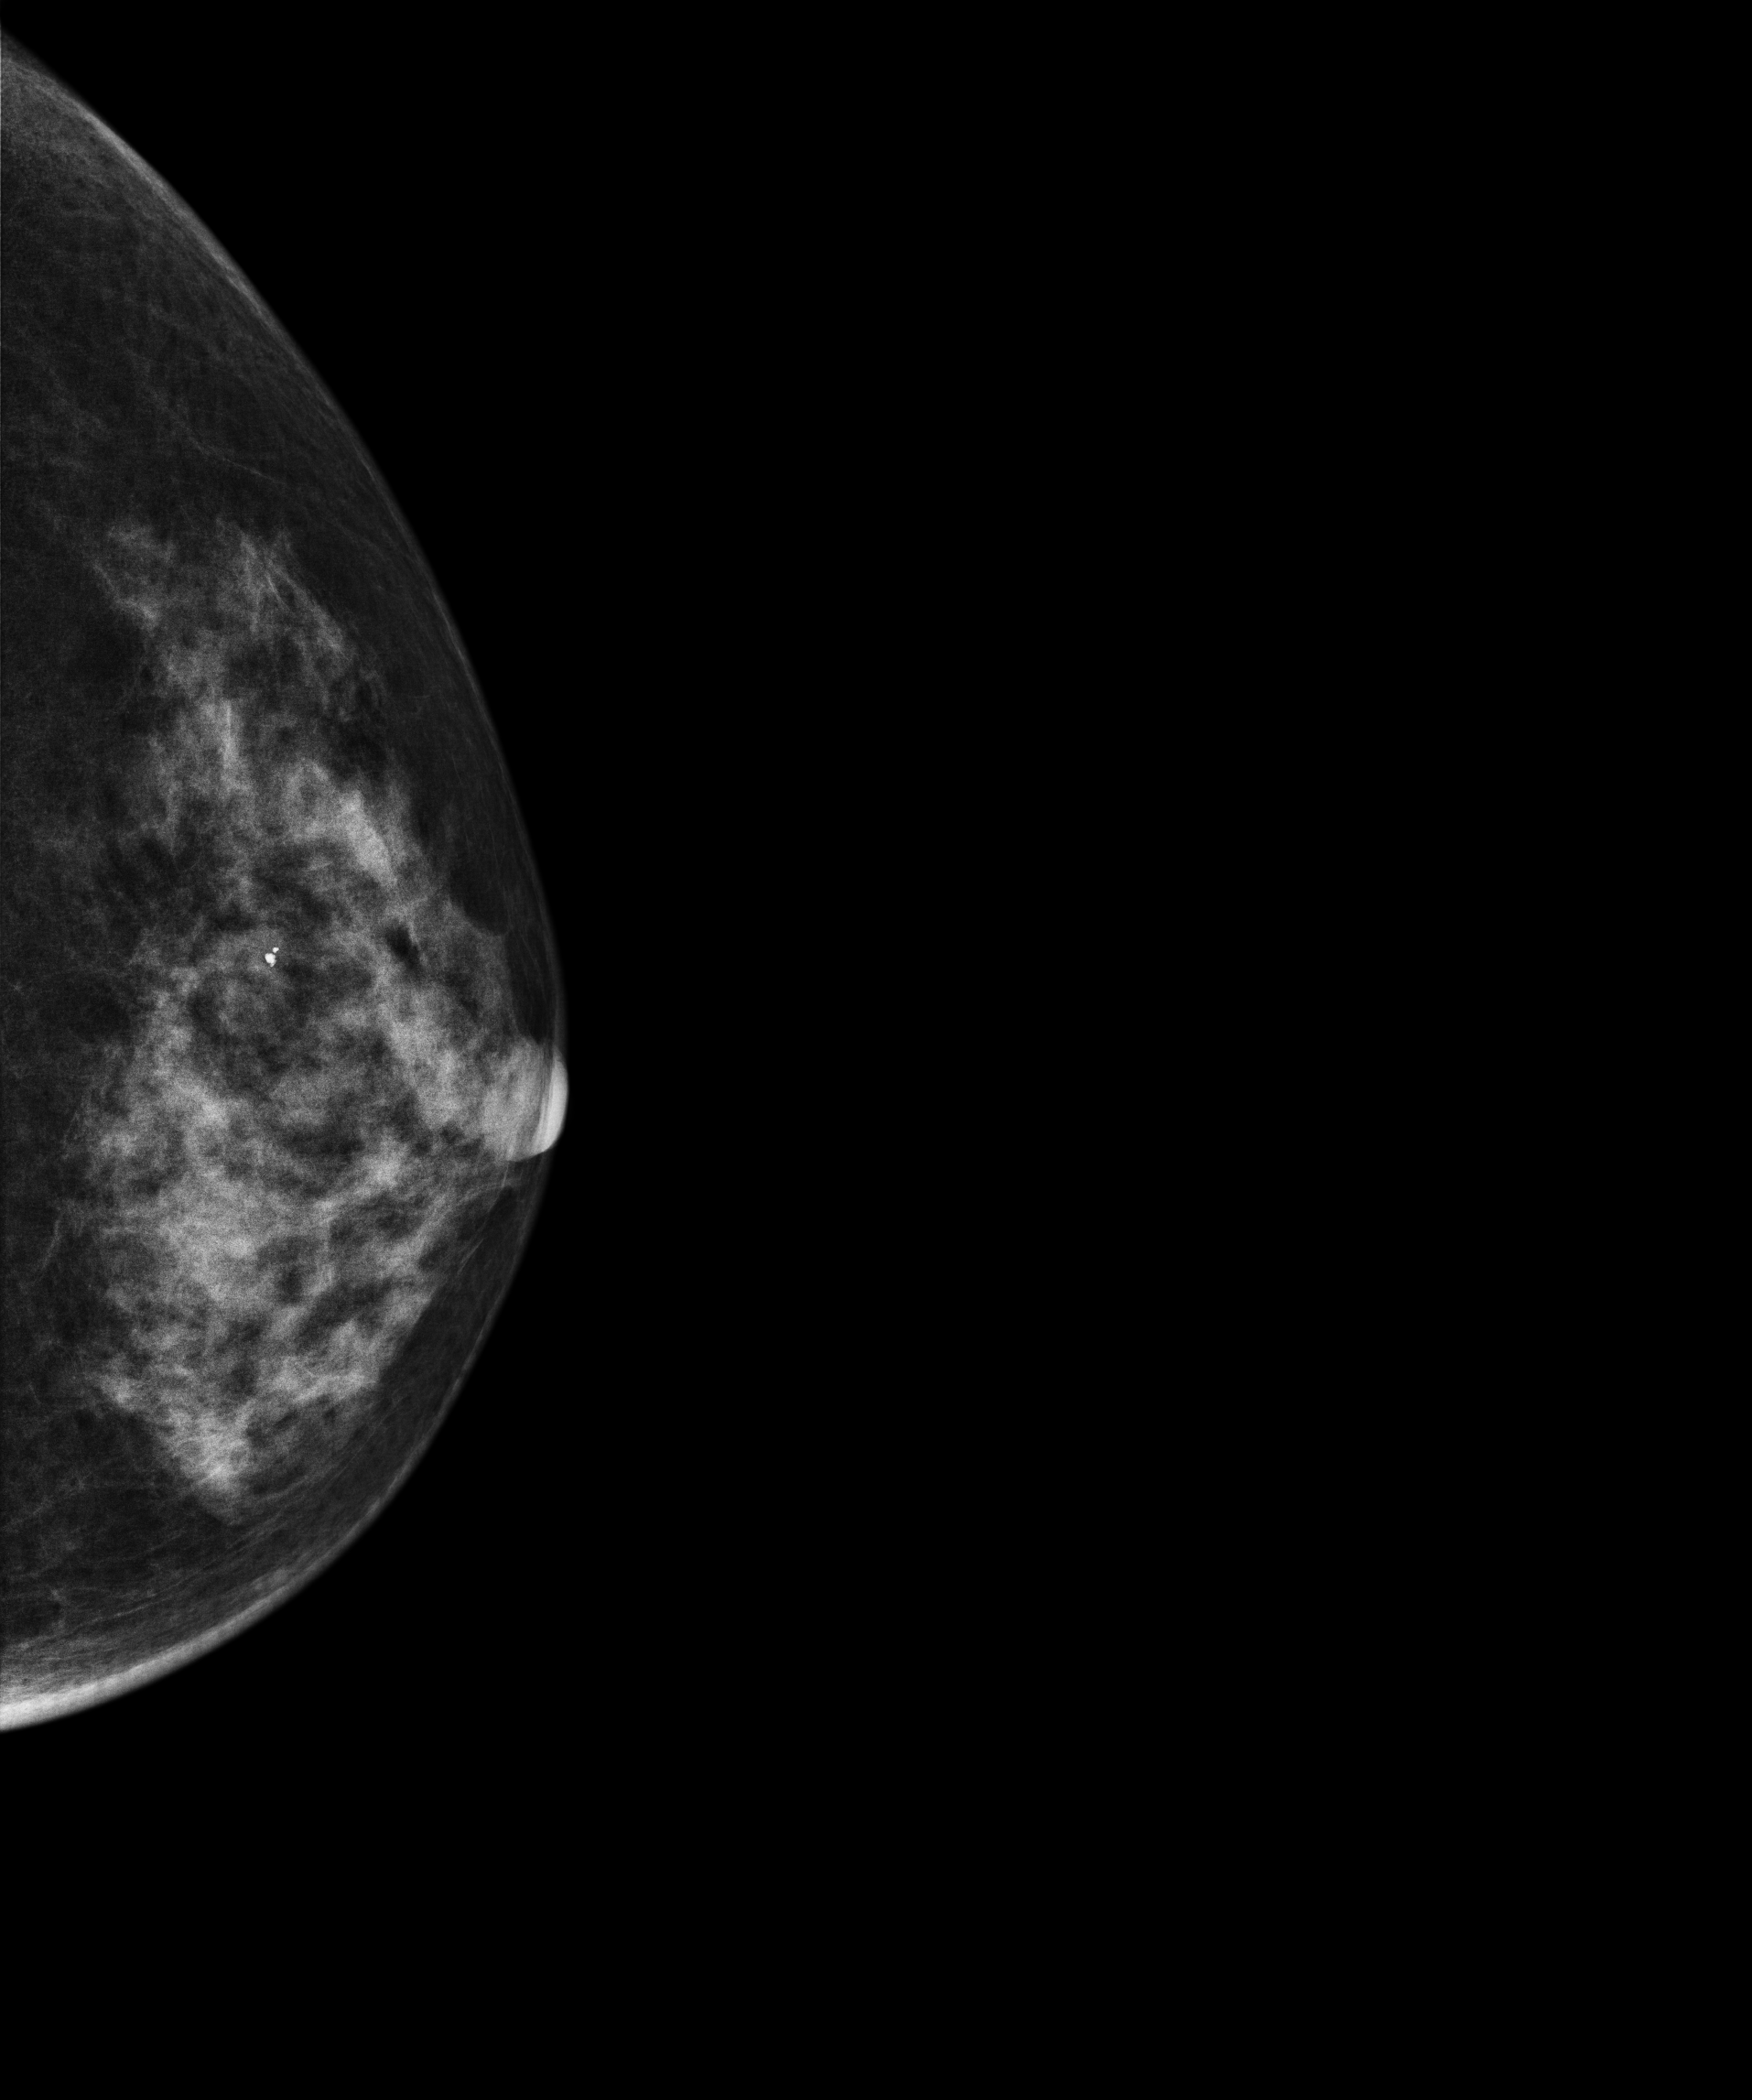
Mammogram, left breast, cranio-caudal view. 59 y/o patient.
Contralateral breast — no documented abnormality on this side.